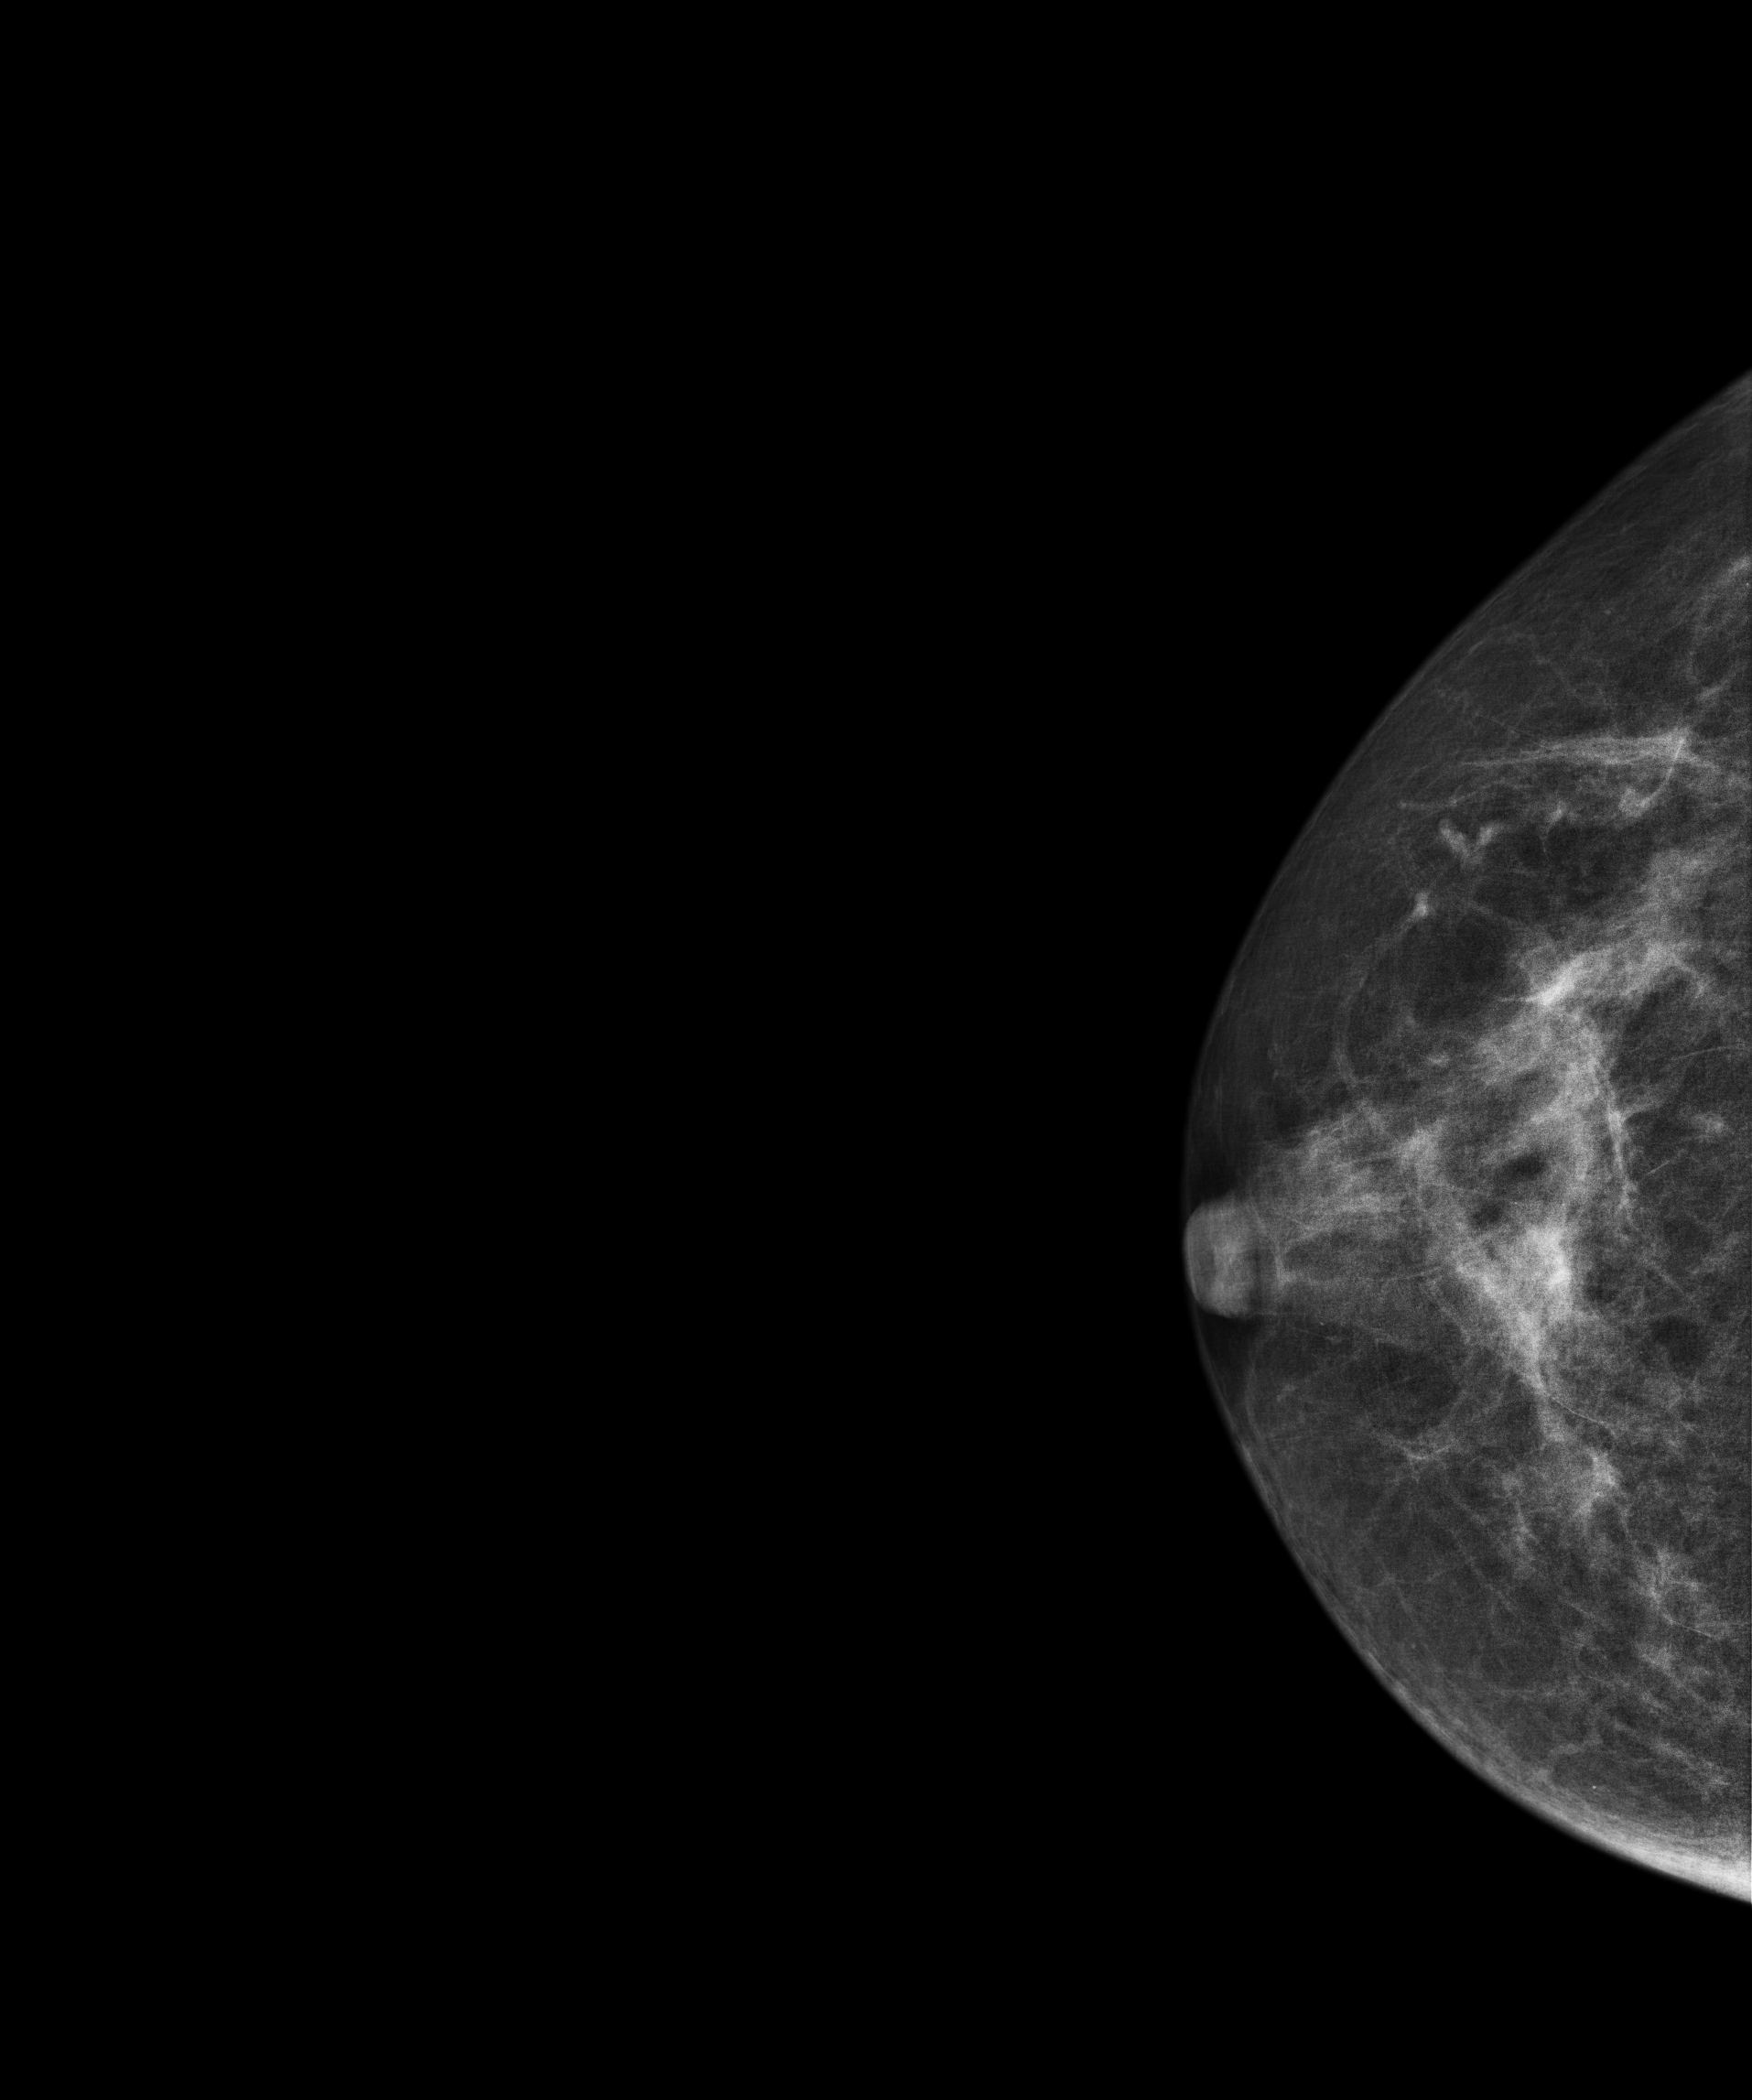
Cranio-caudal mammogram of the right breast. 65 y/o patient.
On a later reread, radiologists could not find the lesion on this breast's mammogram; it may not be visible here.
This breast has a mass, histologically confirmed benign.